Mammogram — right MLO. 44 y/o patient.
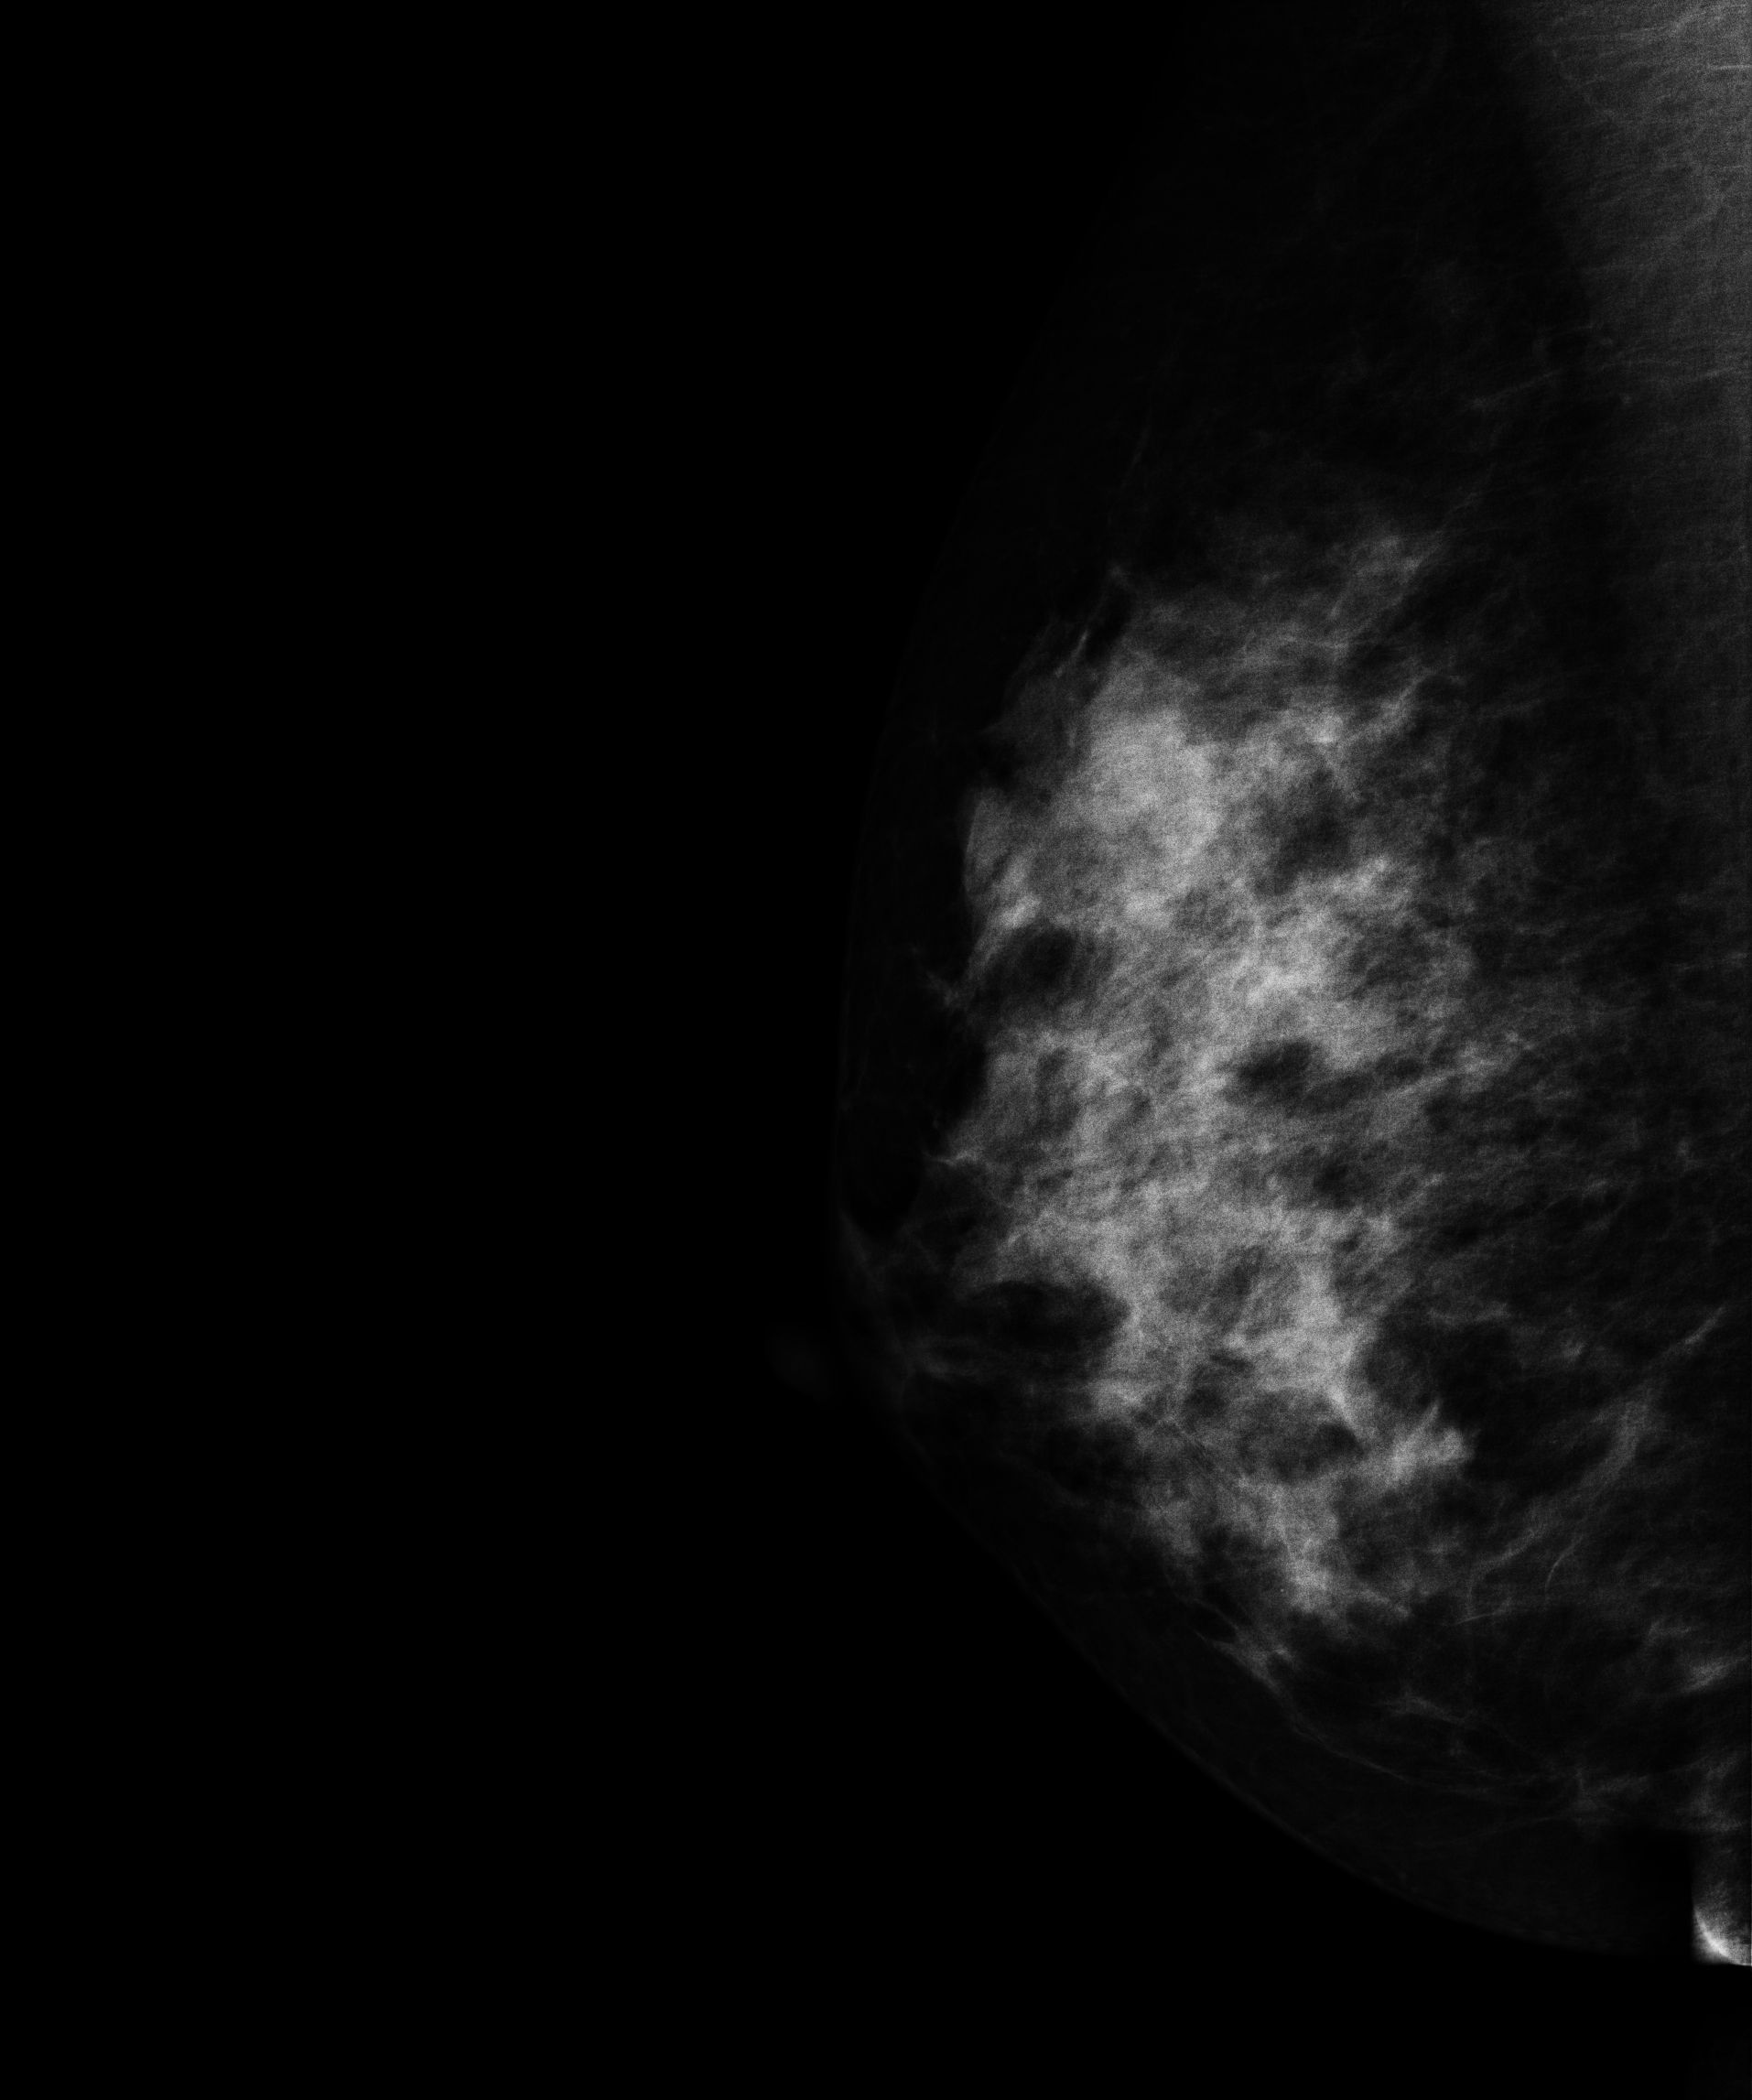
Contralateral breast — no documented abnormality on this side.